Mammogram, left breast, CC view. 51 y/o patient.
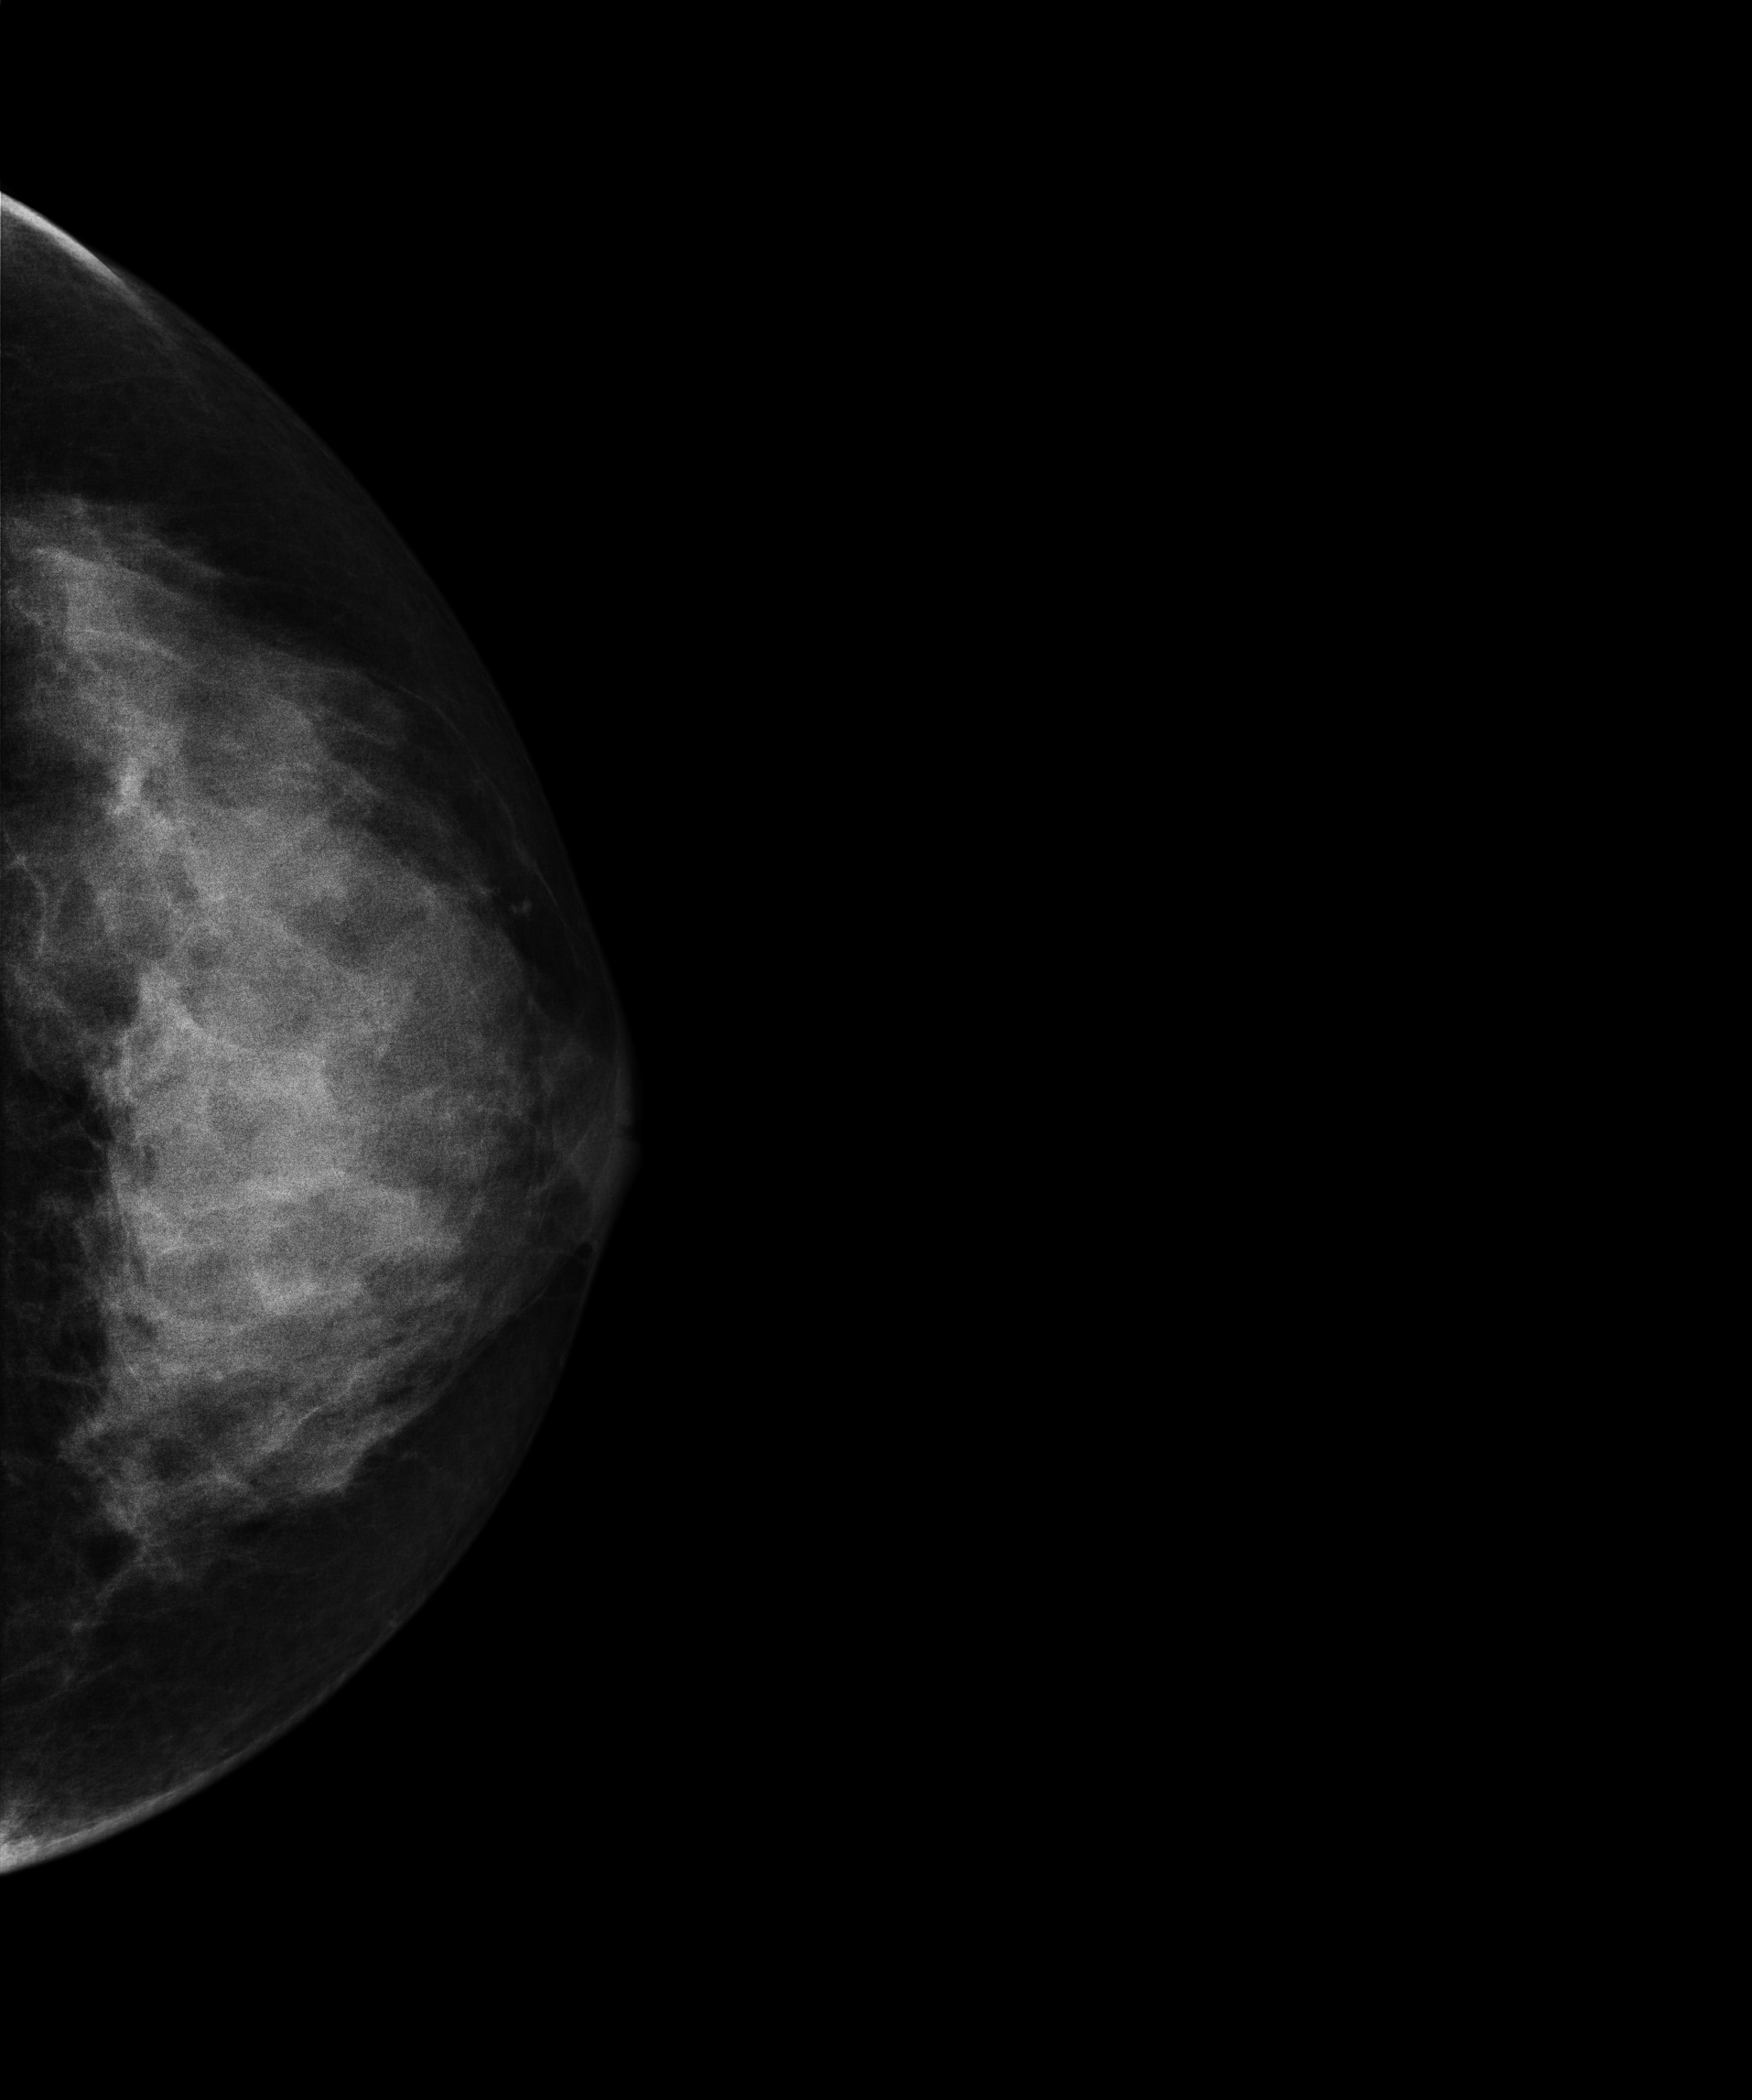
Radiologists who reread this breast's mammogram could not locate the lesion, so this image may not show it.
This breast has a mass, pathology-confirmed benign.